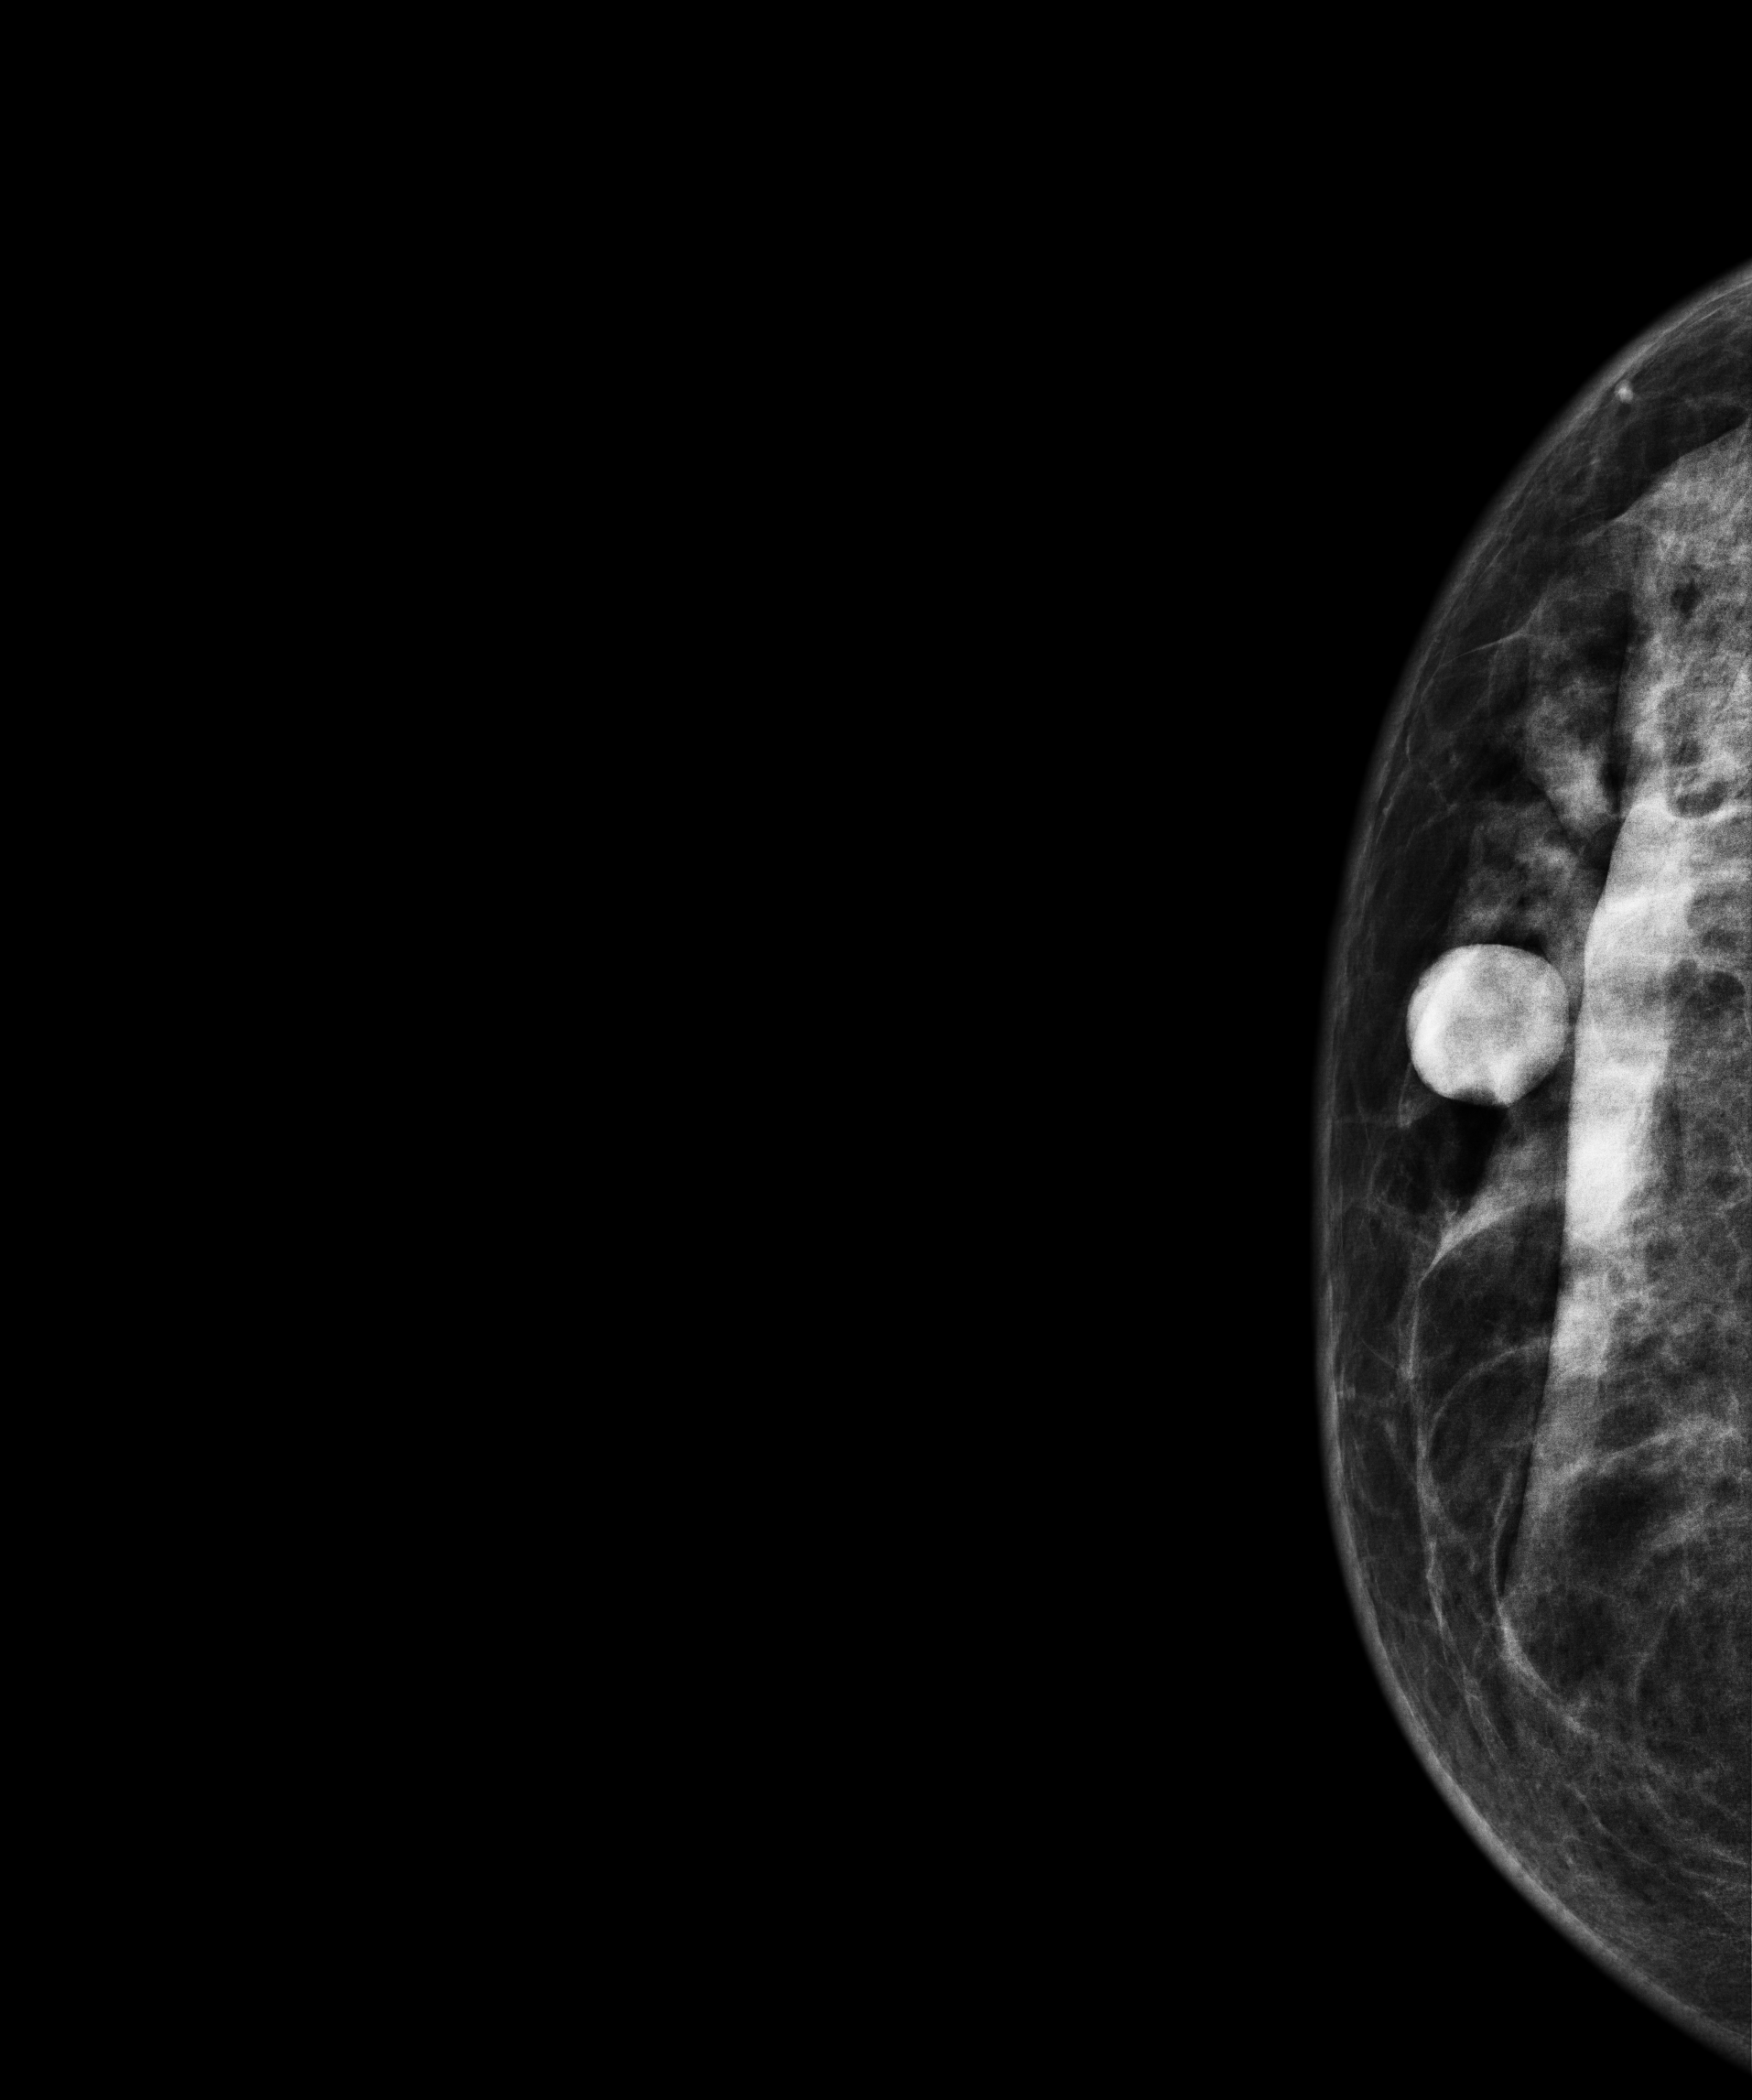
Right-breast mammogram, CC. 42 y/o patient.
This breast has a mass, pathology-confirmed malignant. Molecular subtype: triple-negative.